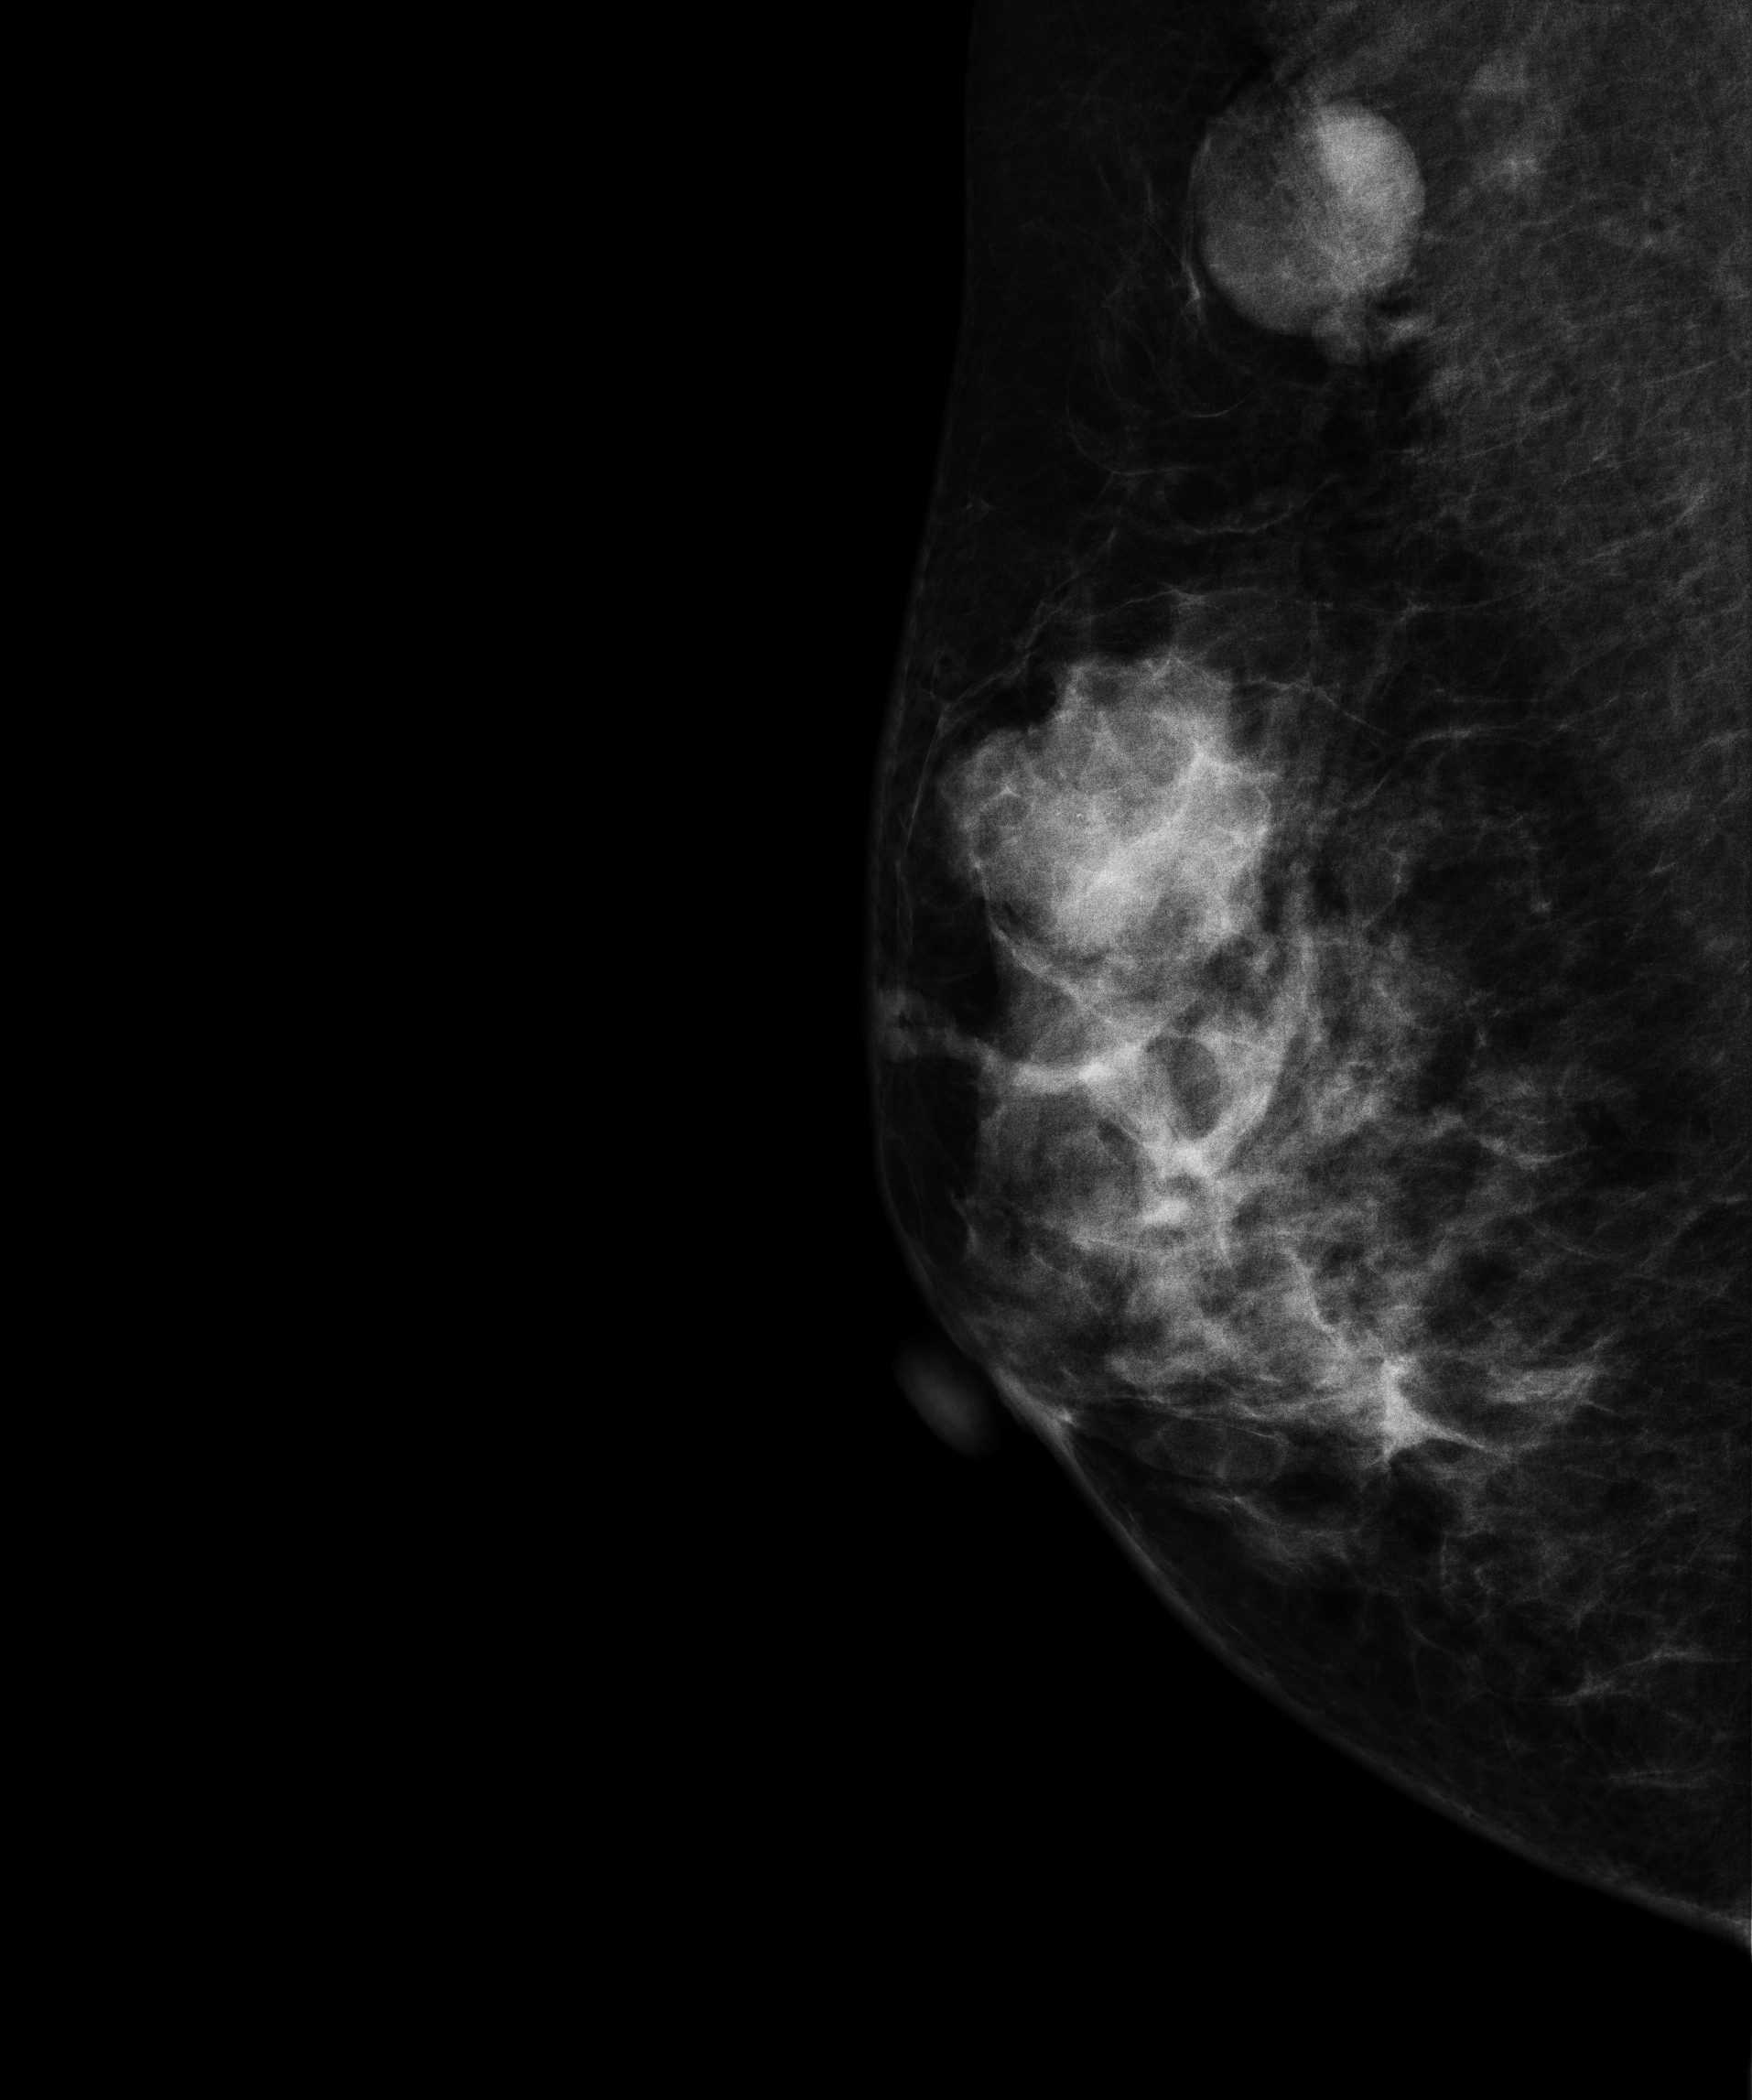
MLO mammogram of the right breast. 51-year-old patient.
This breast has a mass, biopsy-proven malignant. Molecular subtype: HER2-enriched.